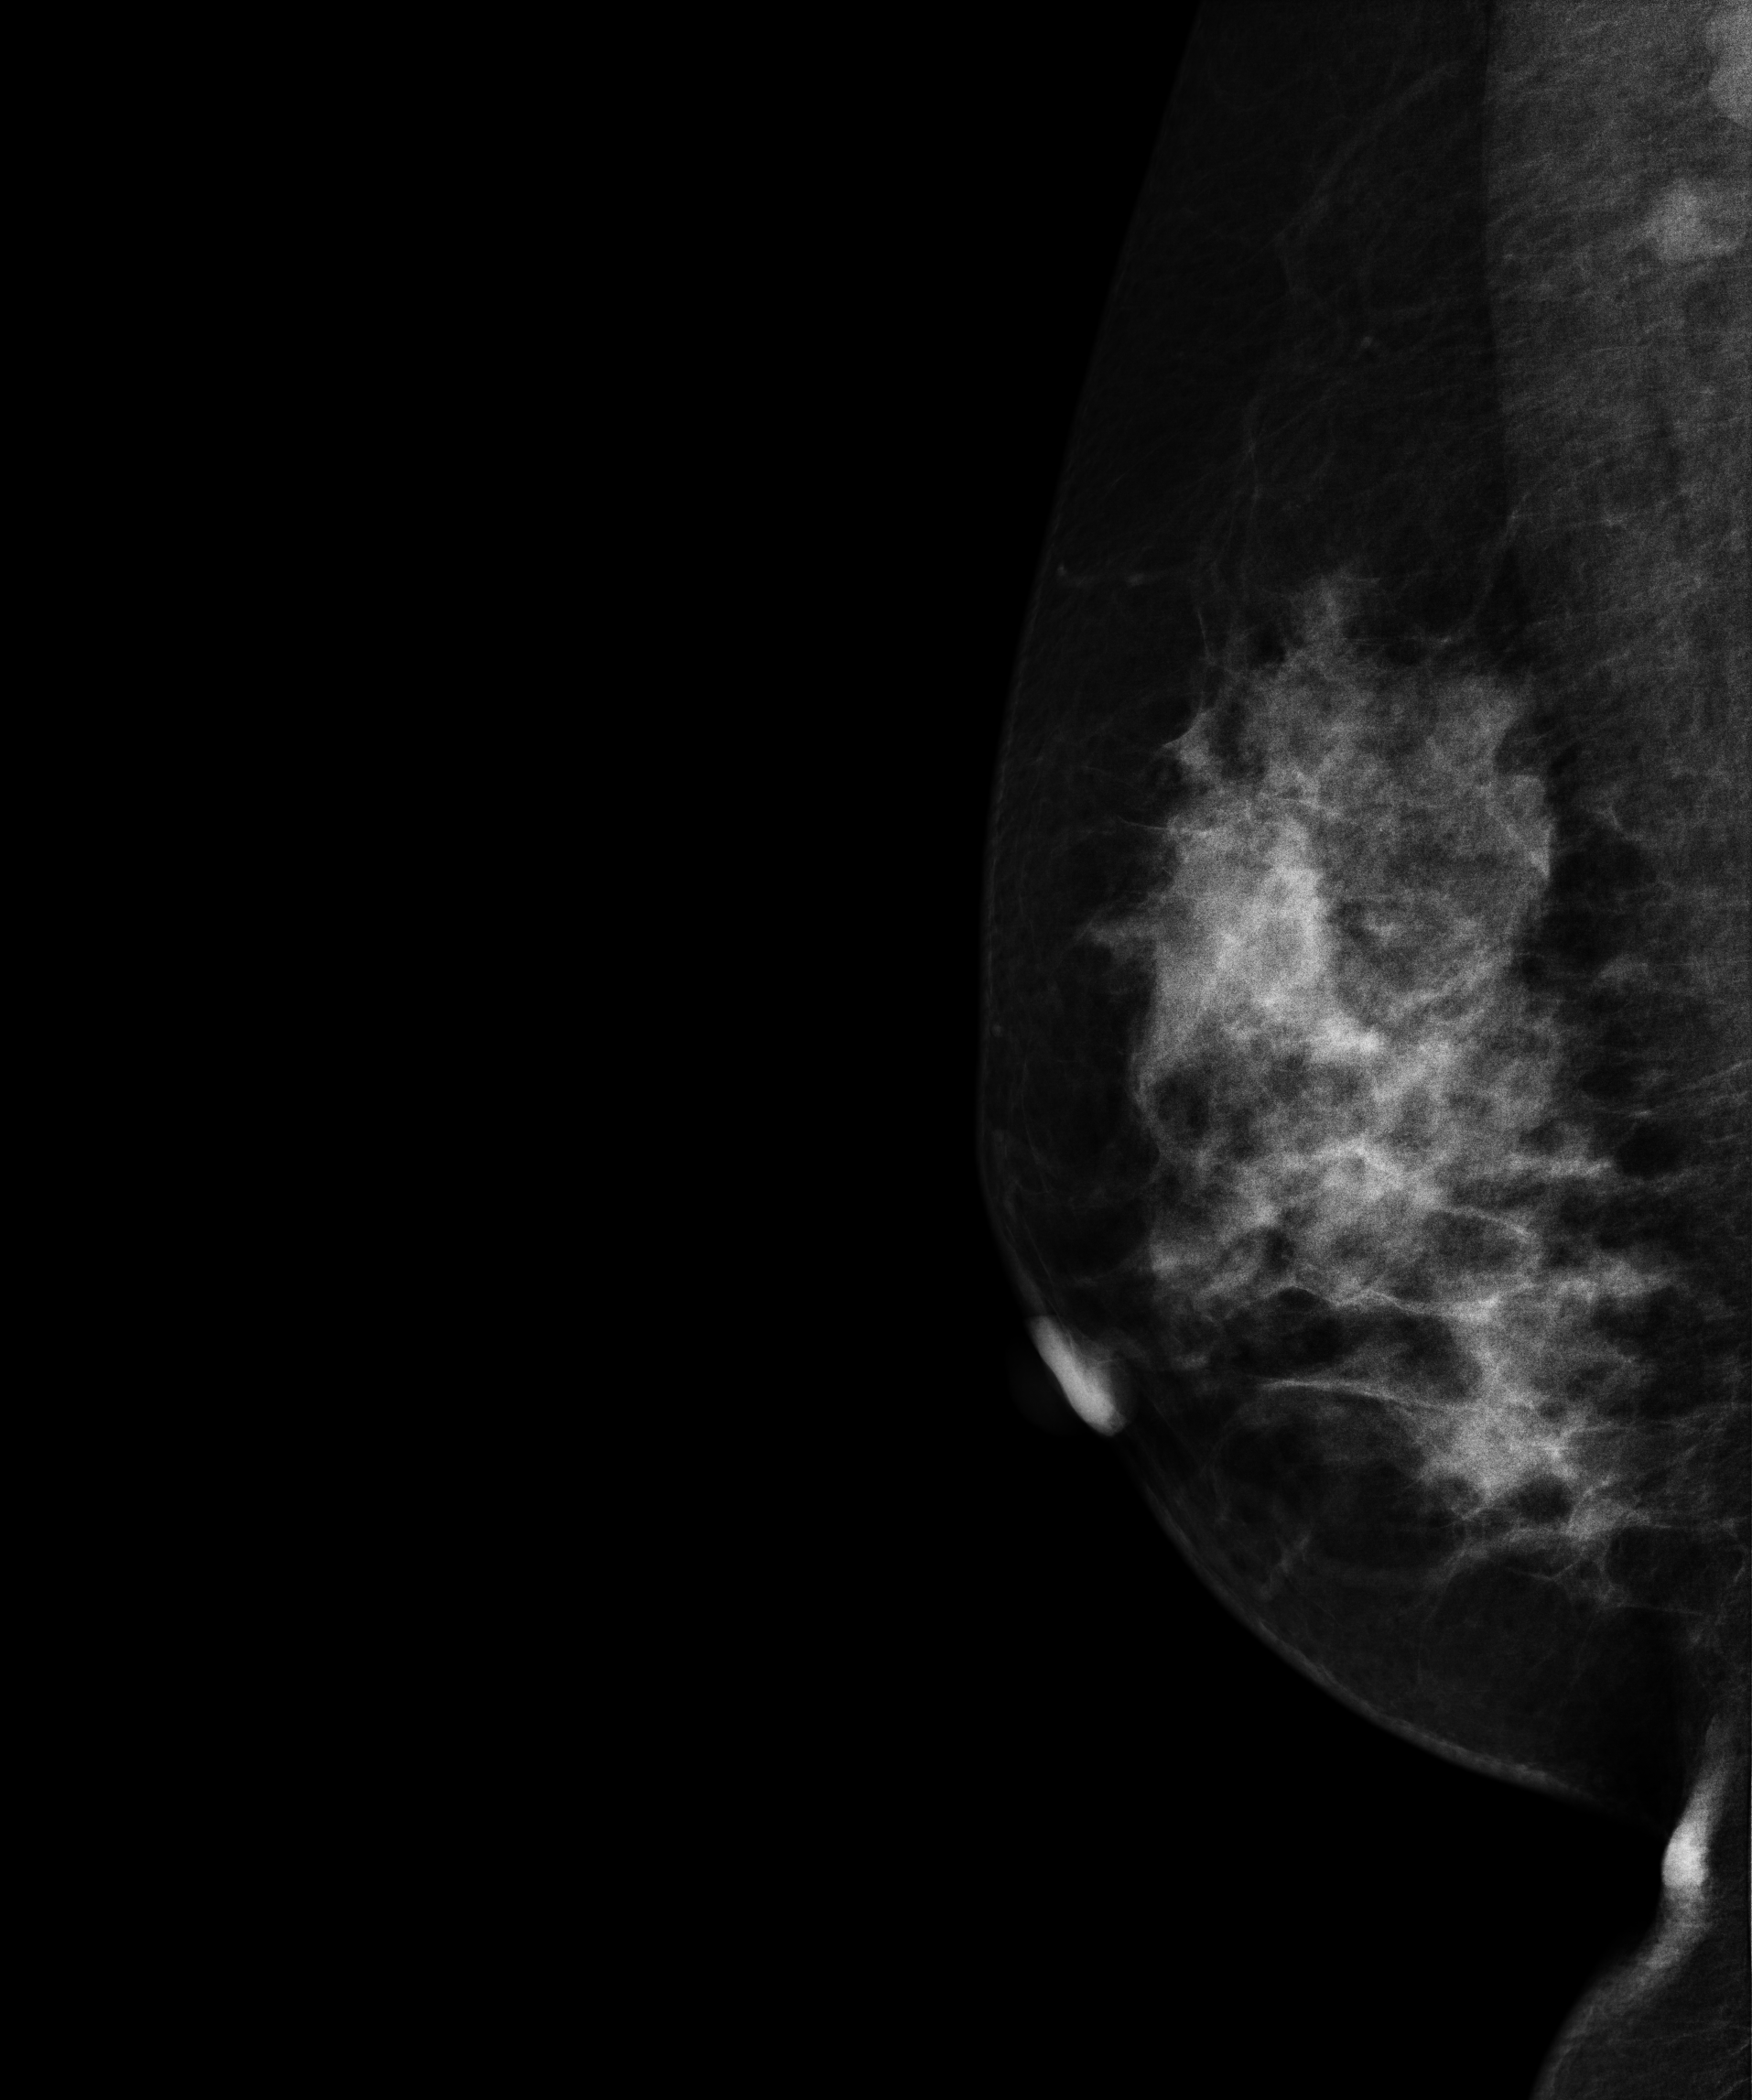
Mammogram — right MLO. 47 y/o patient.
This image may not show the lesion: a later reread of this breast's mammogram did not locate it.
This breast has a mass, histologically confirmed malignant. Molecular subtype: luminal B.